Digital mammography. Right breast, MLO projection. Patient age 43.
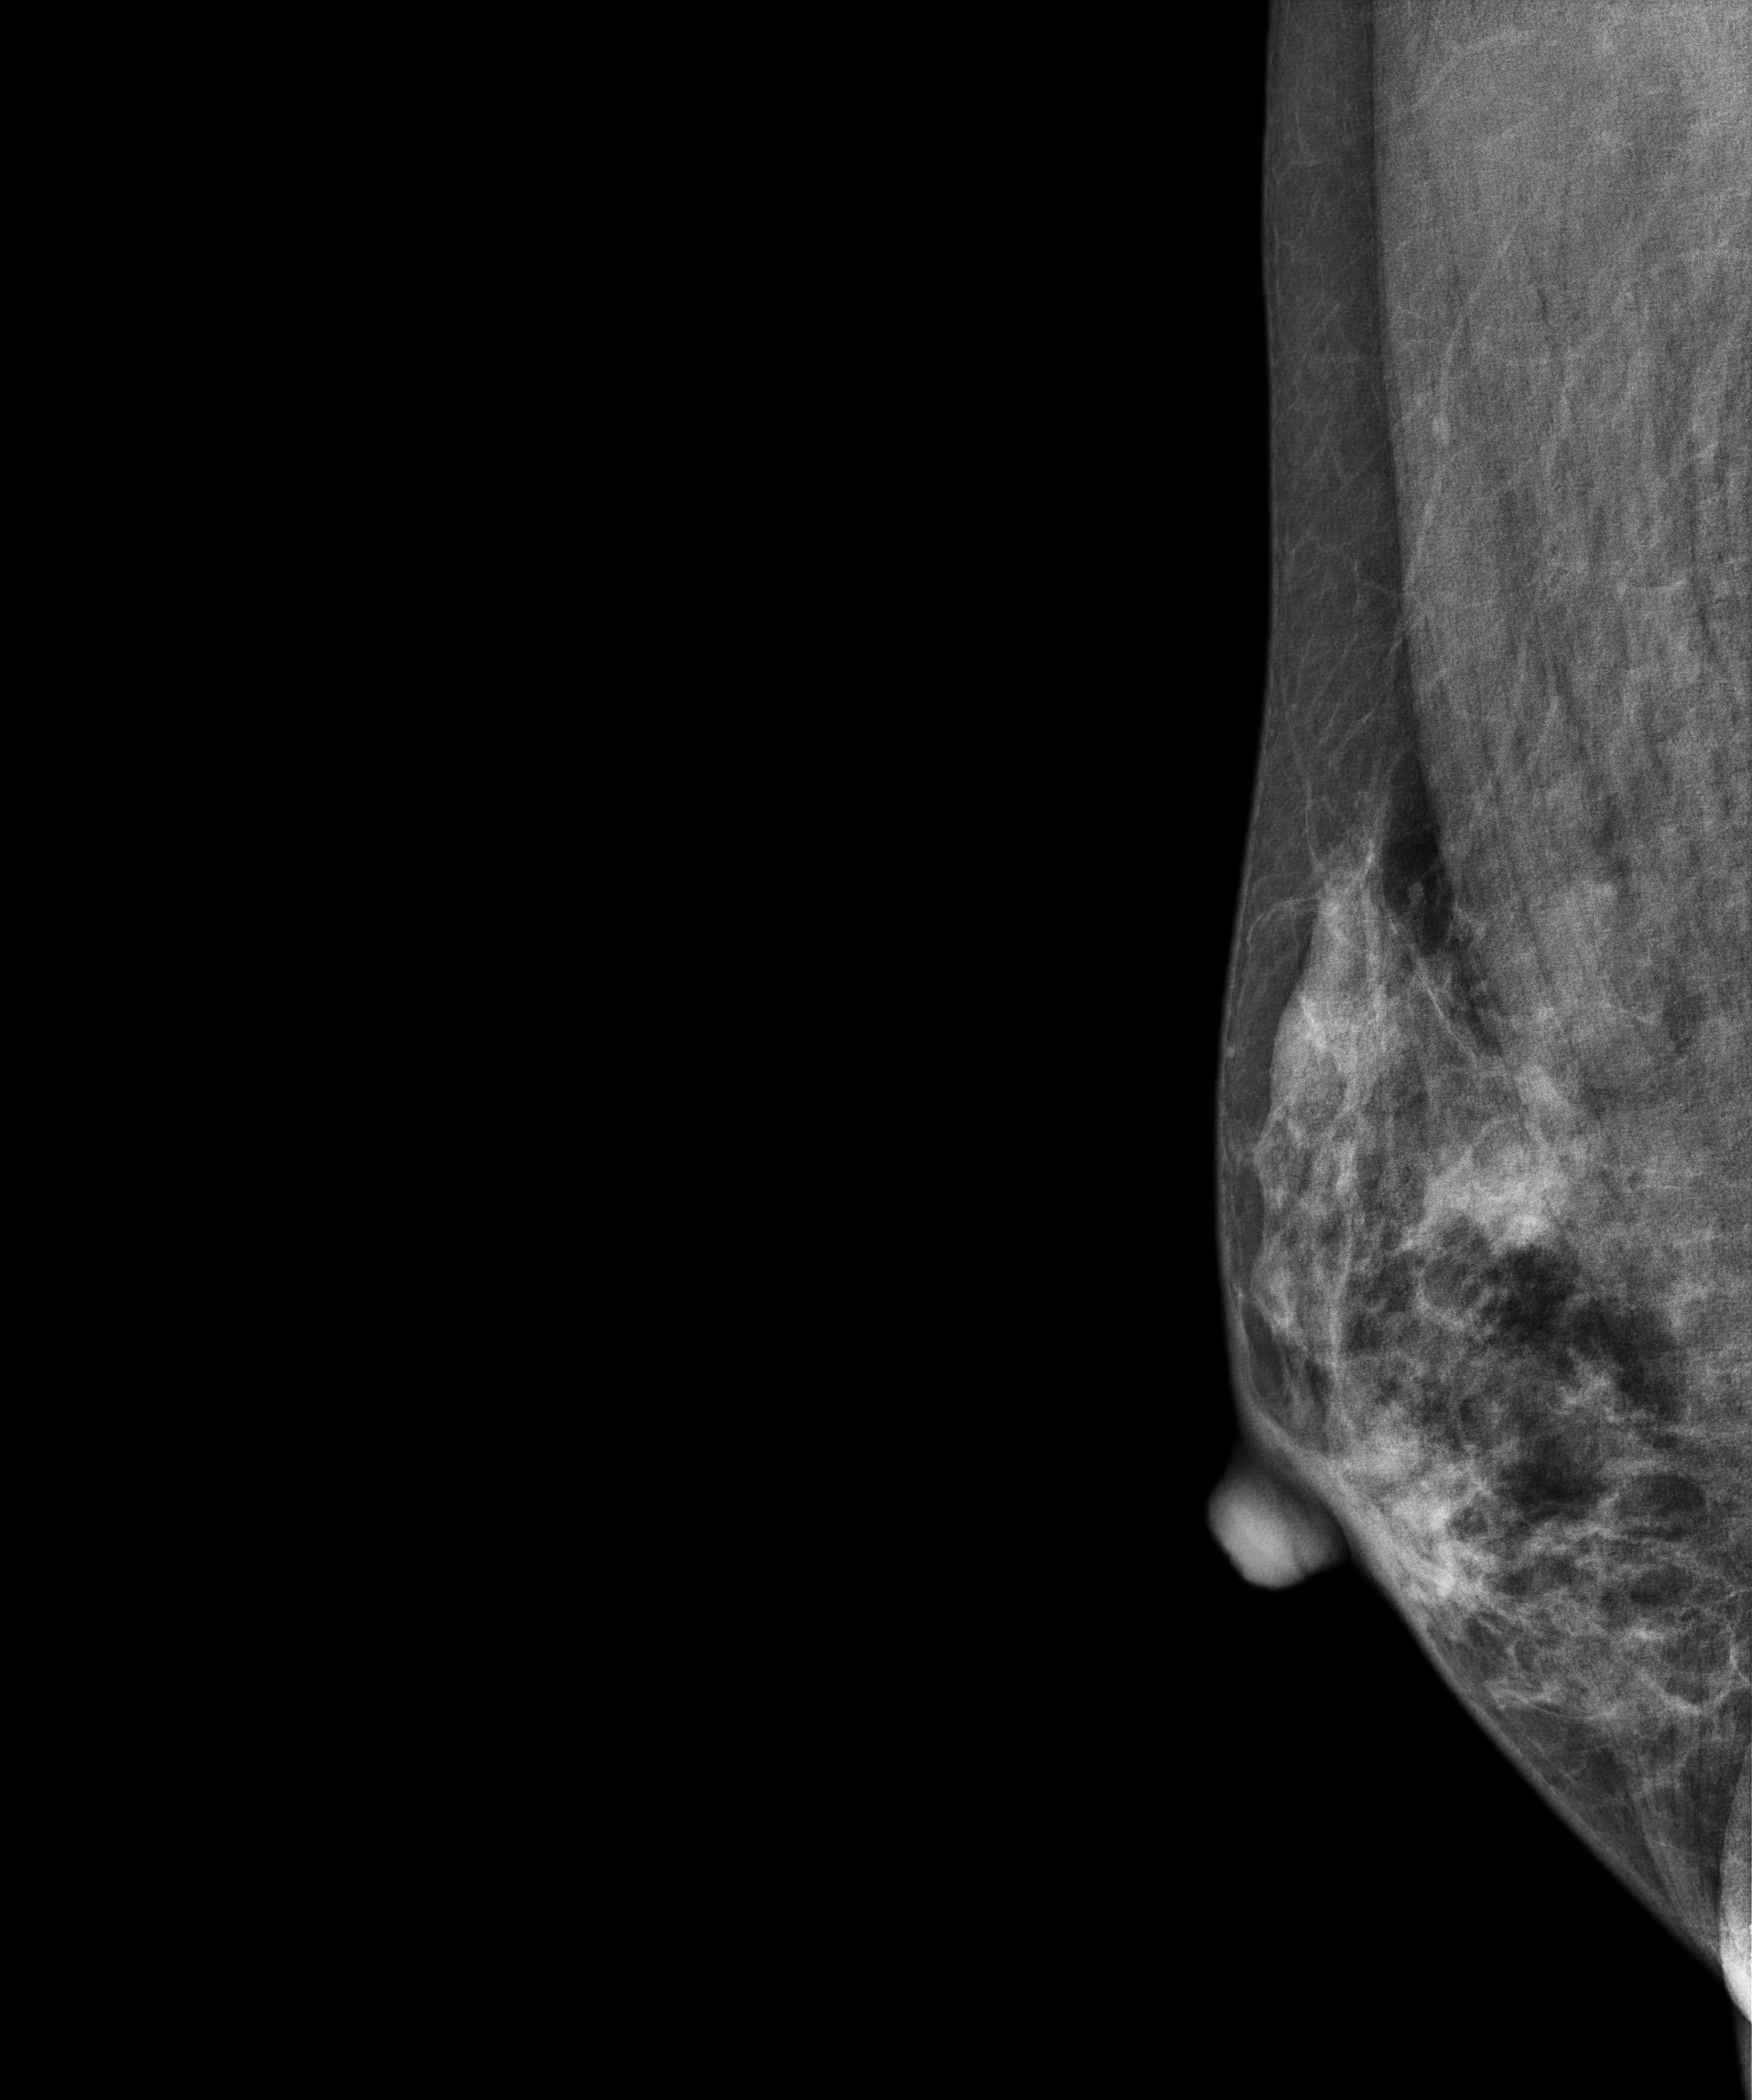
This breast has a mass, biopsy-proven malignant.